Mammogram, right breast, CC view. Patient age 27.
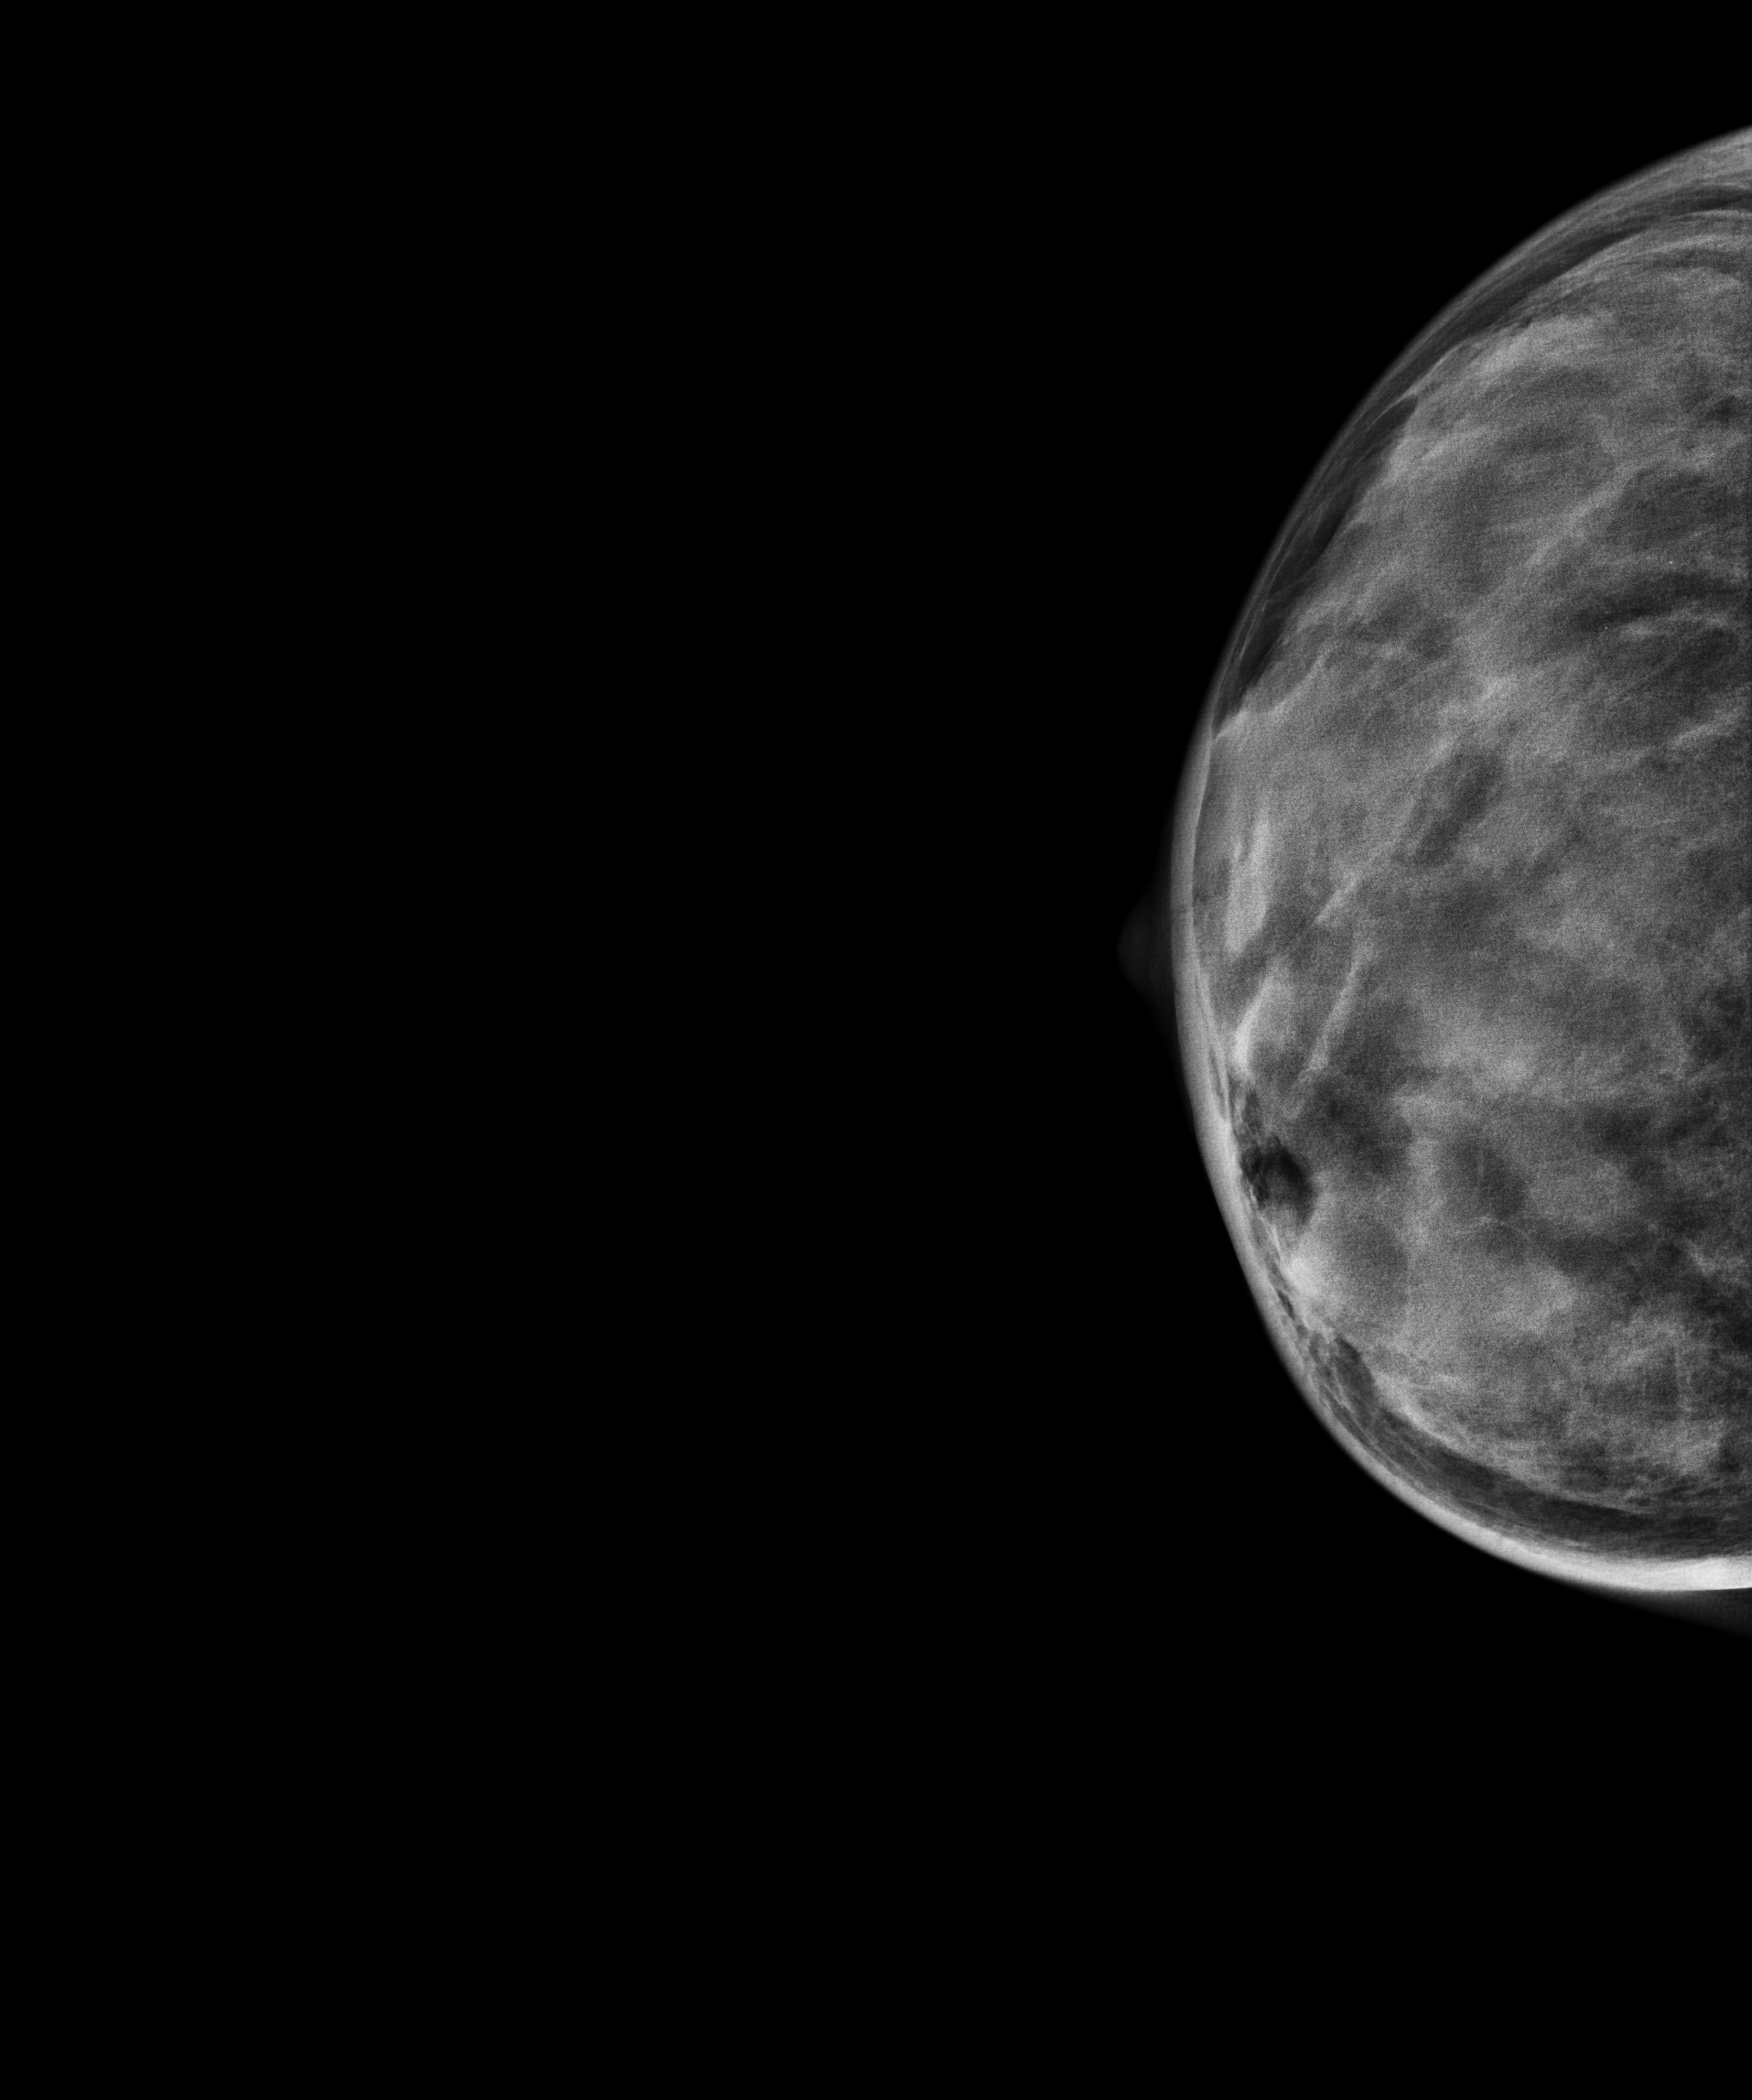
This breast has a mass, biopsy-confirmed benign.